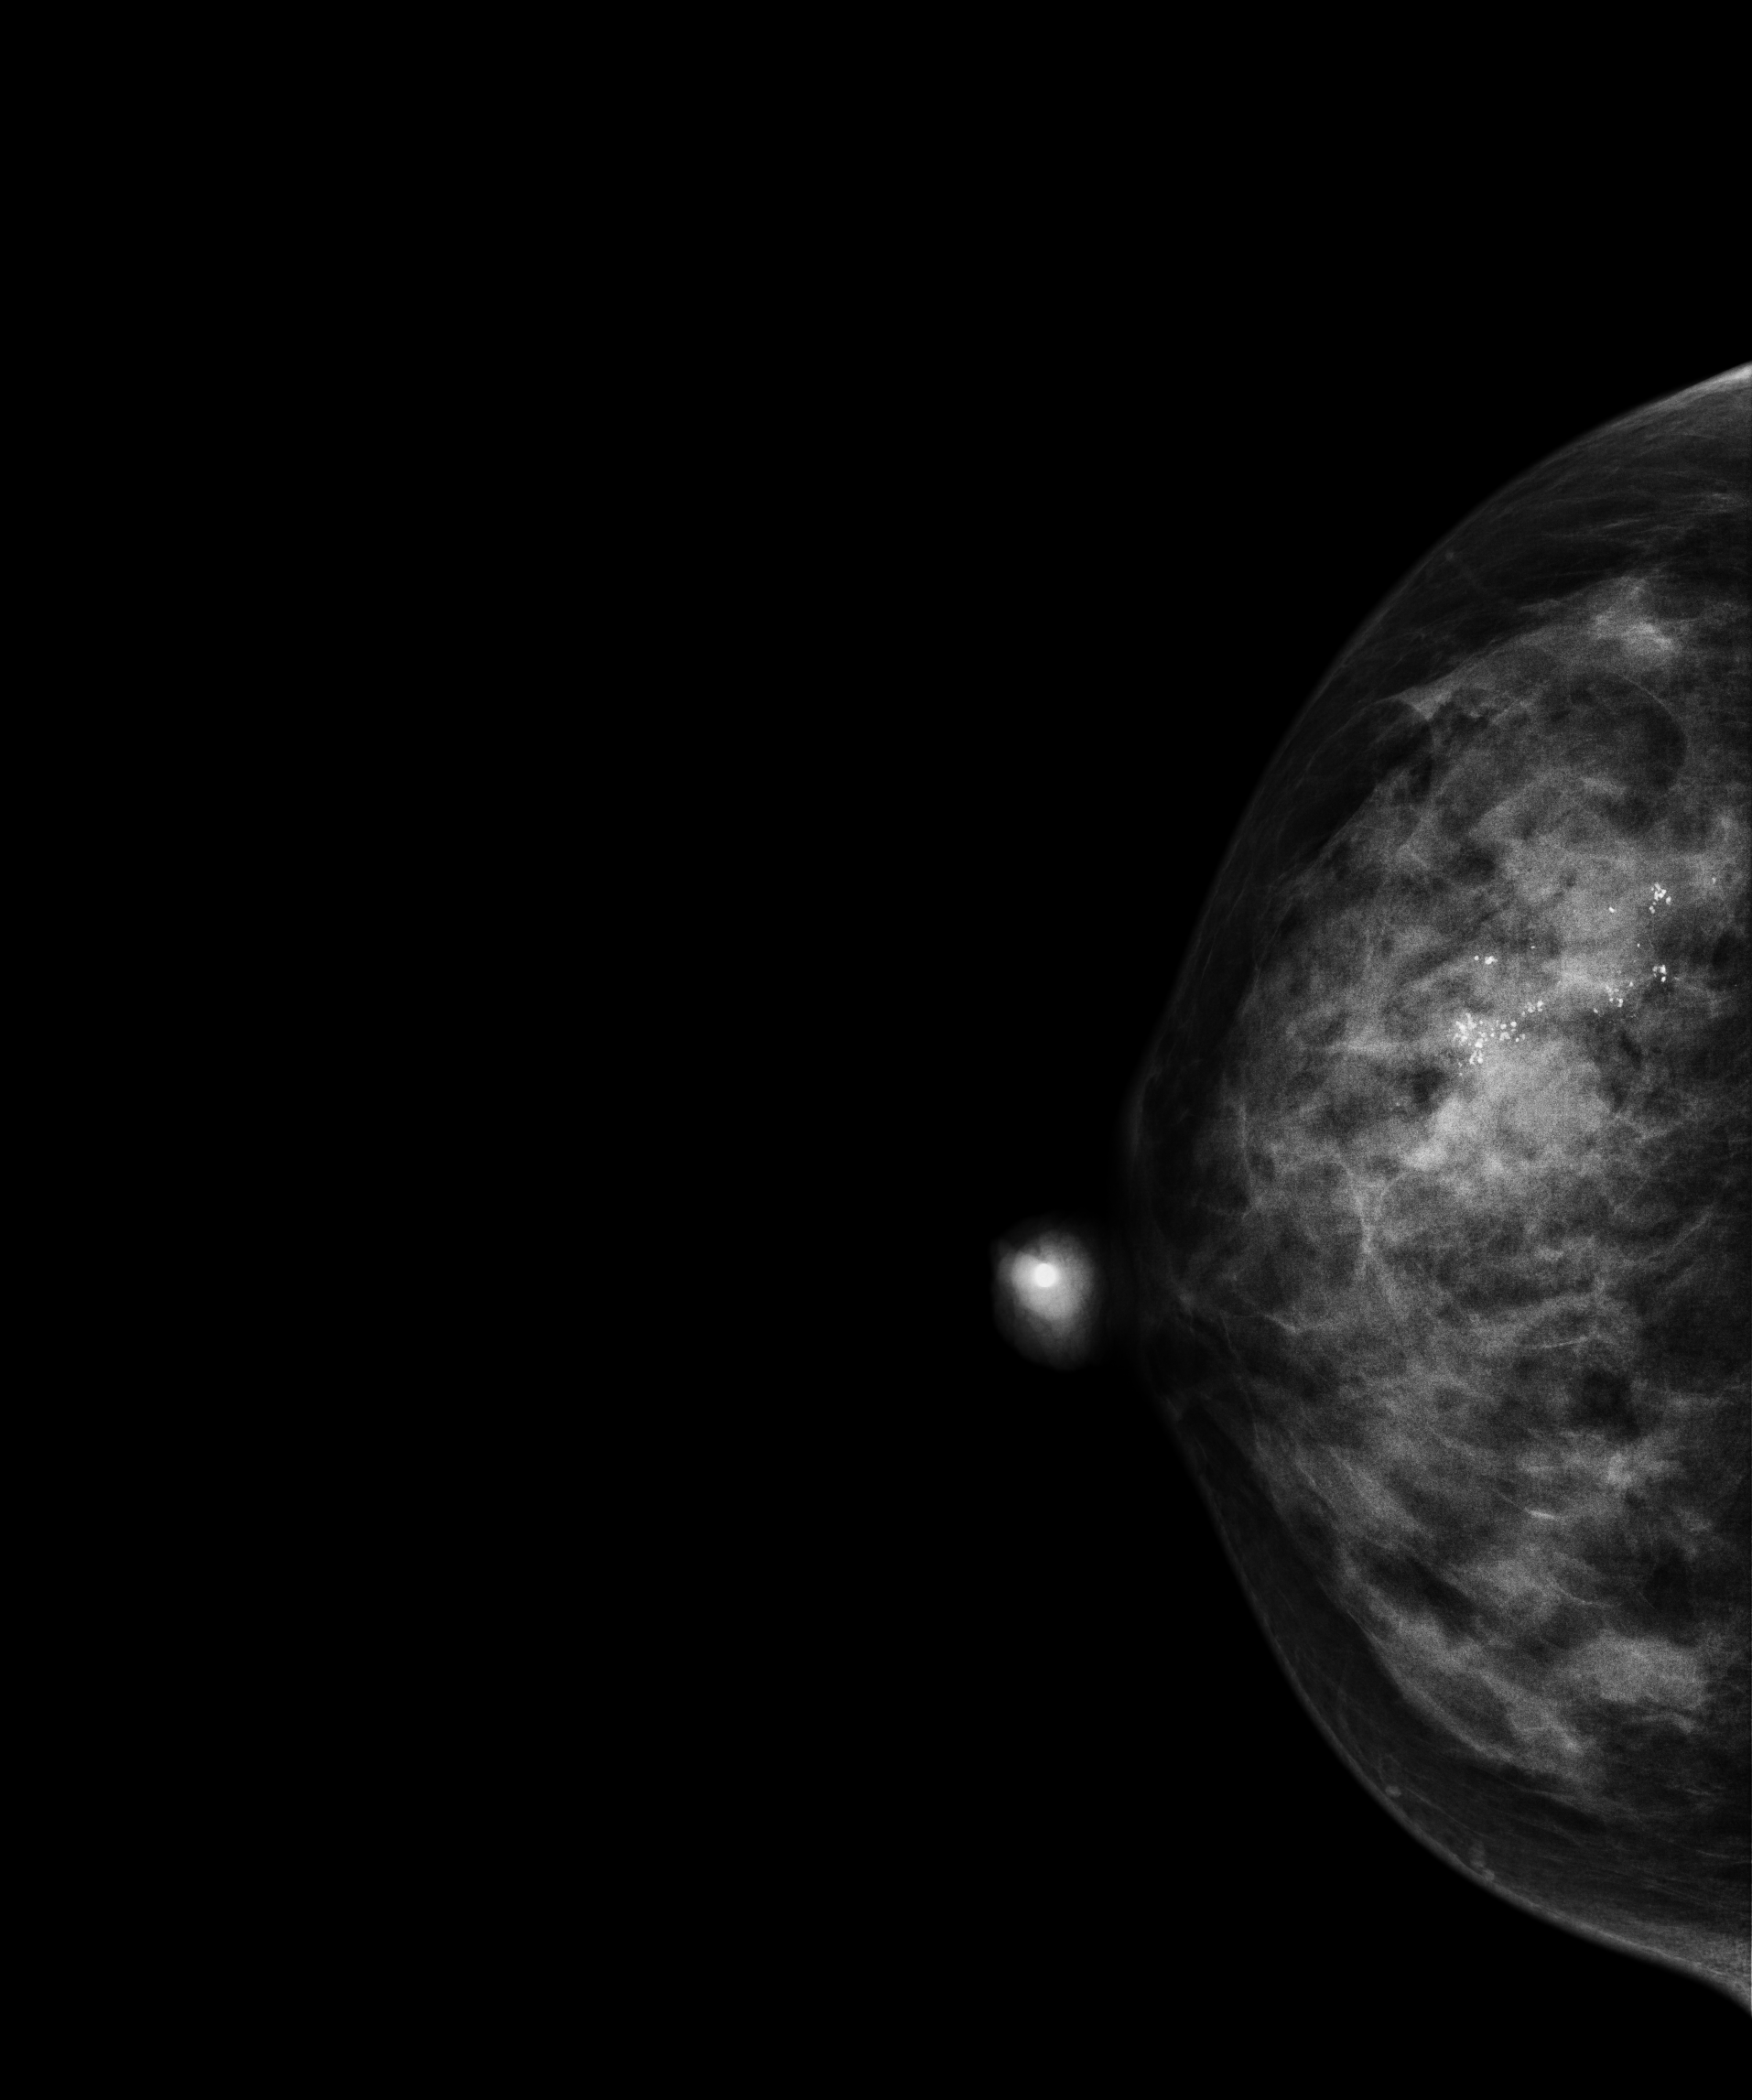
CC mammogram of the right breast. Patient age 49.
This breast has calcifications, biopsy-proven malignant. Molecular subtype: luminal B.